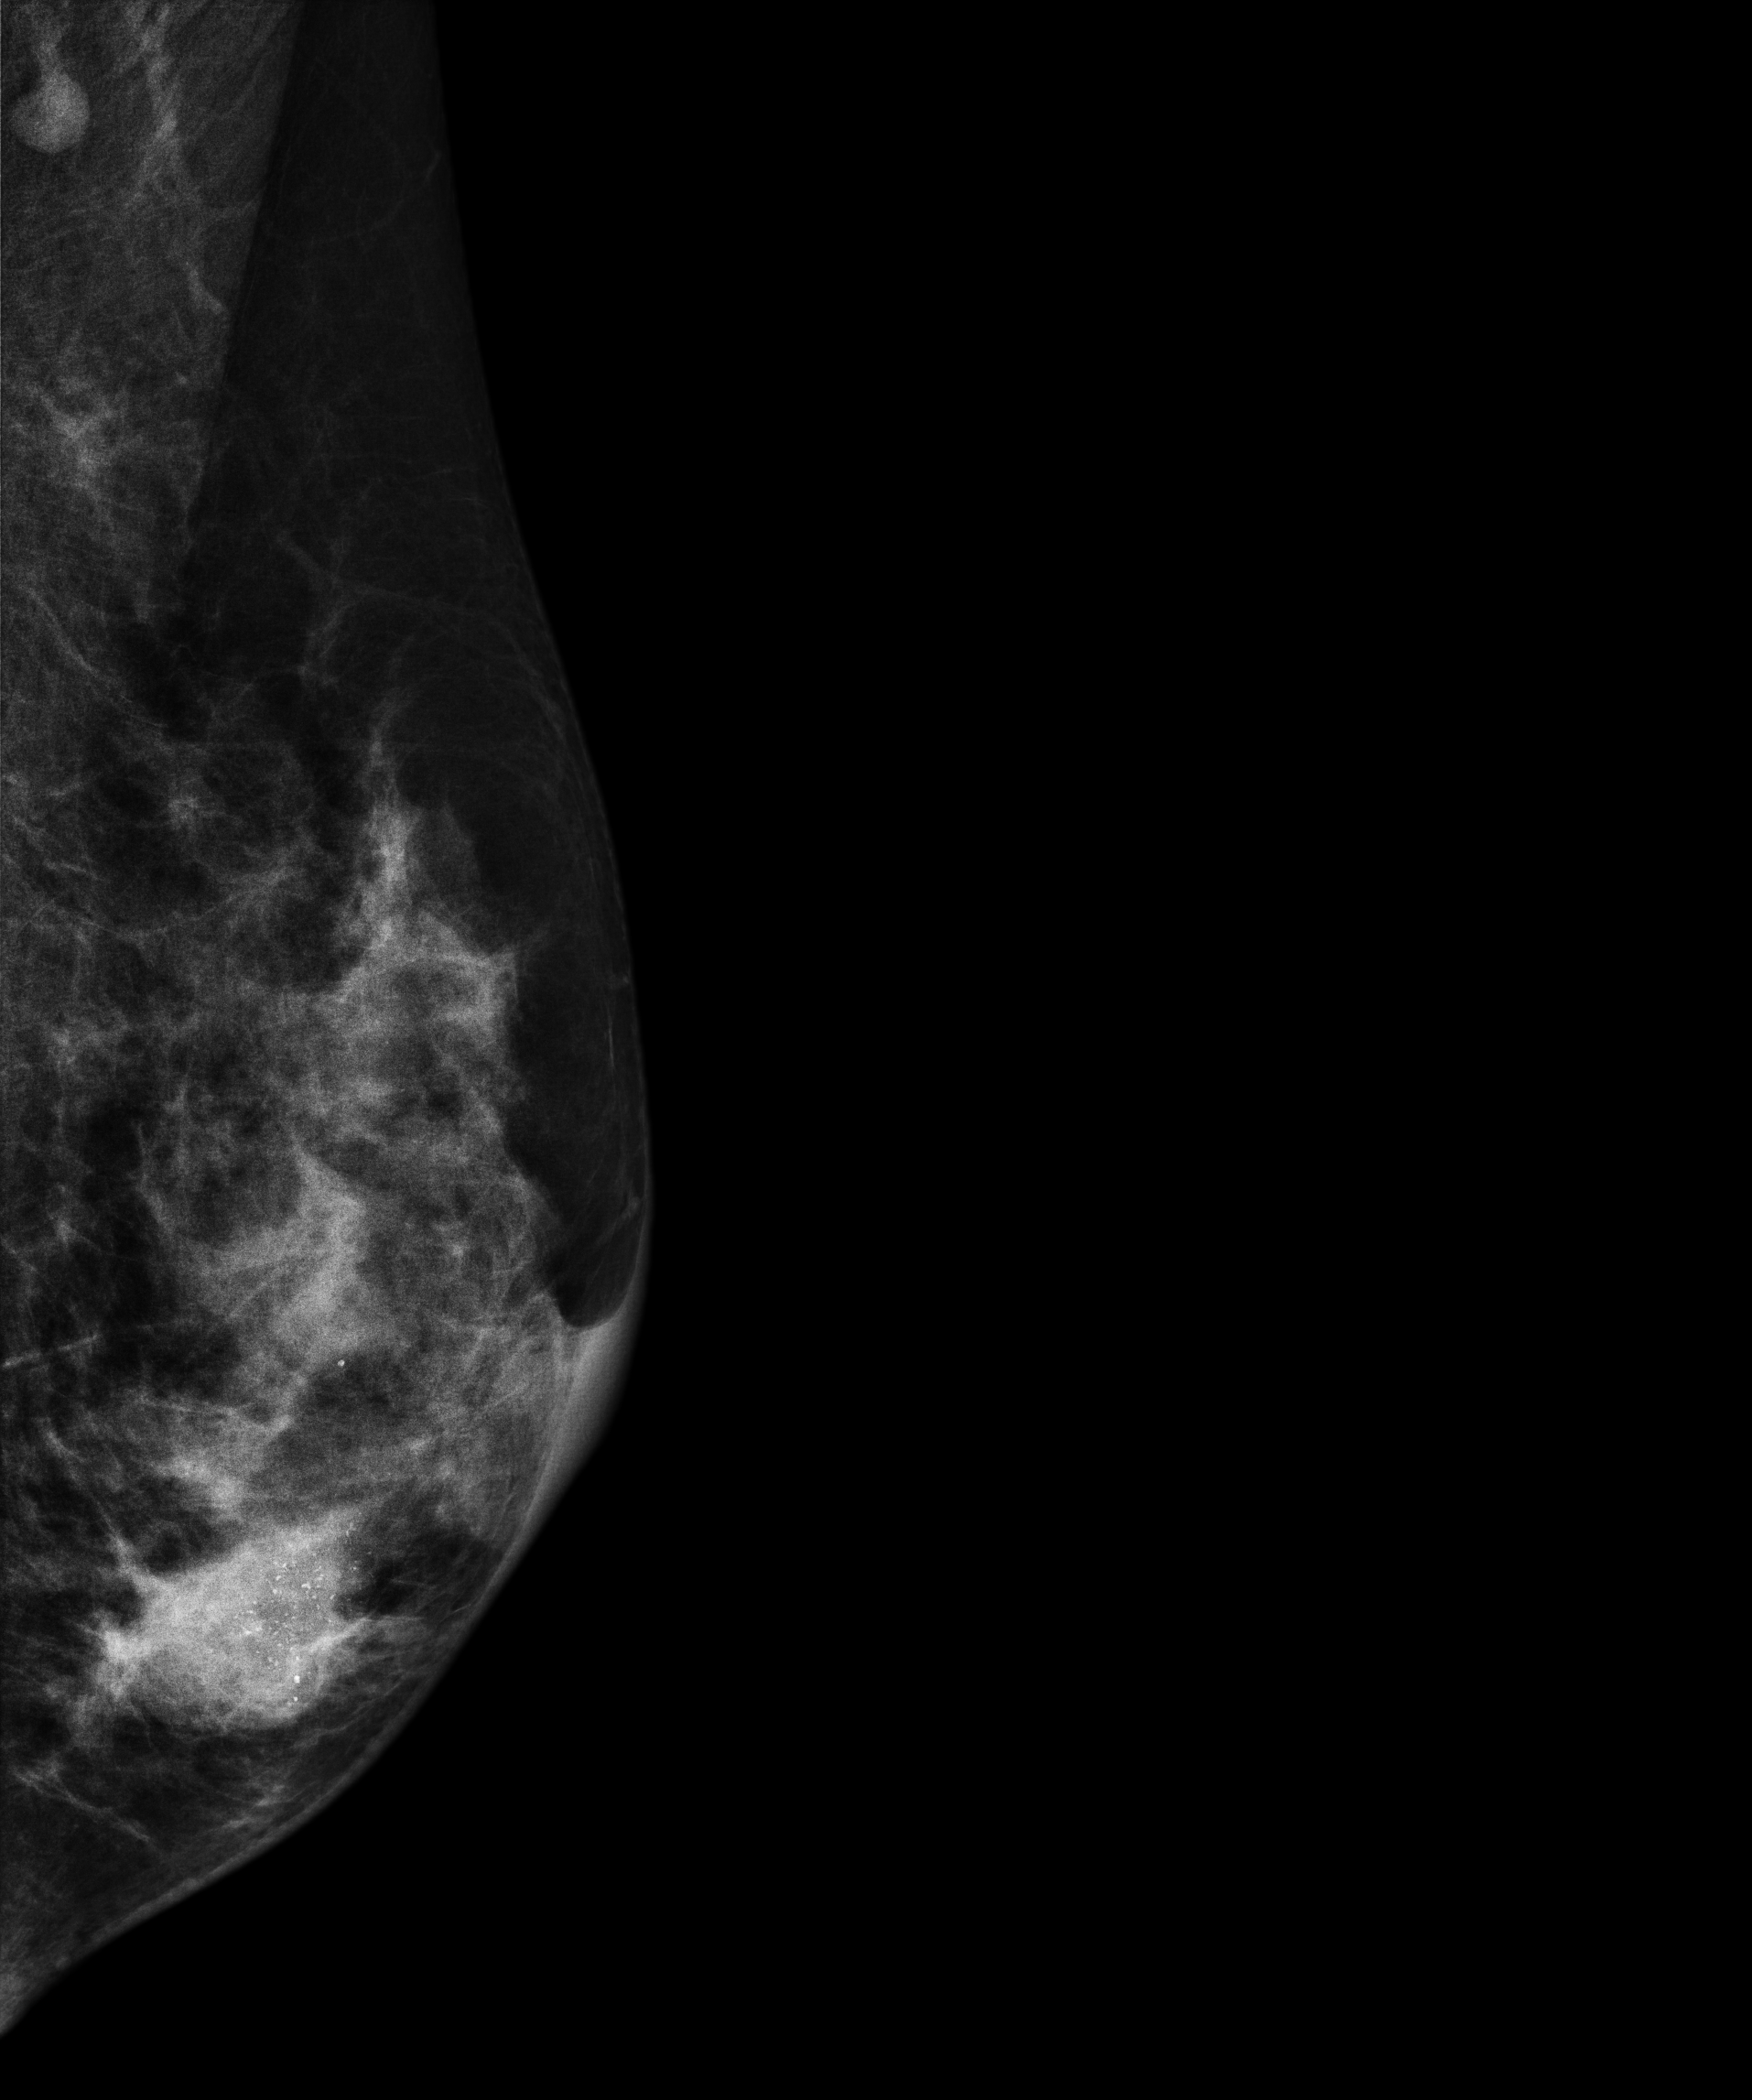
Digital mammography. Left breast, MLO projection. 54-year-old patient.
This breast has a mass and calcifications, pathology-confirmed malignant.